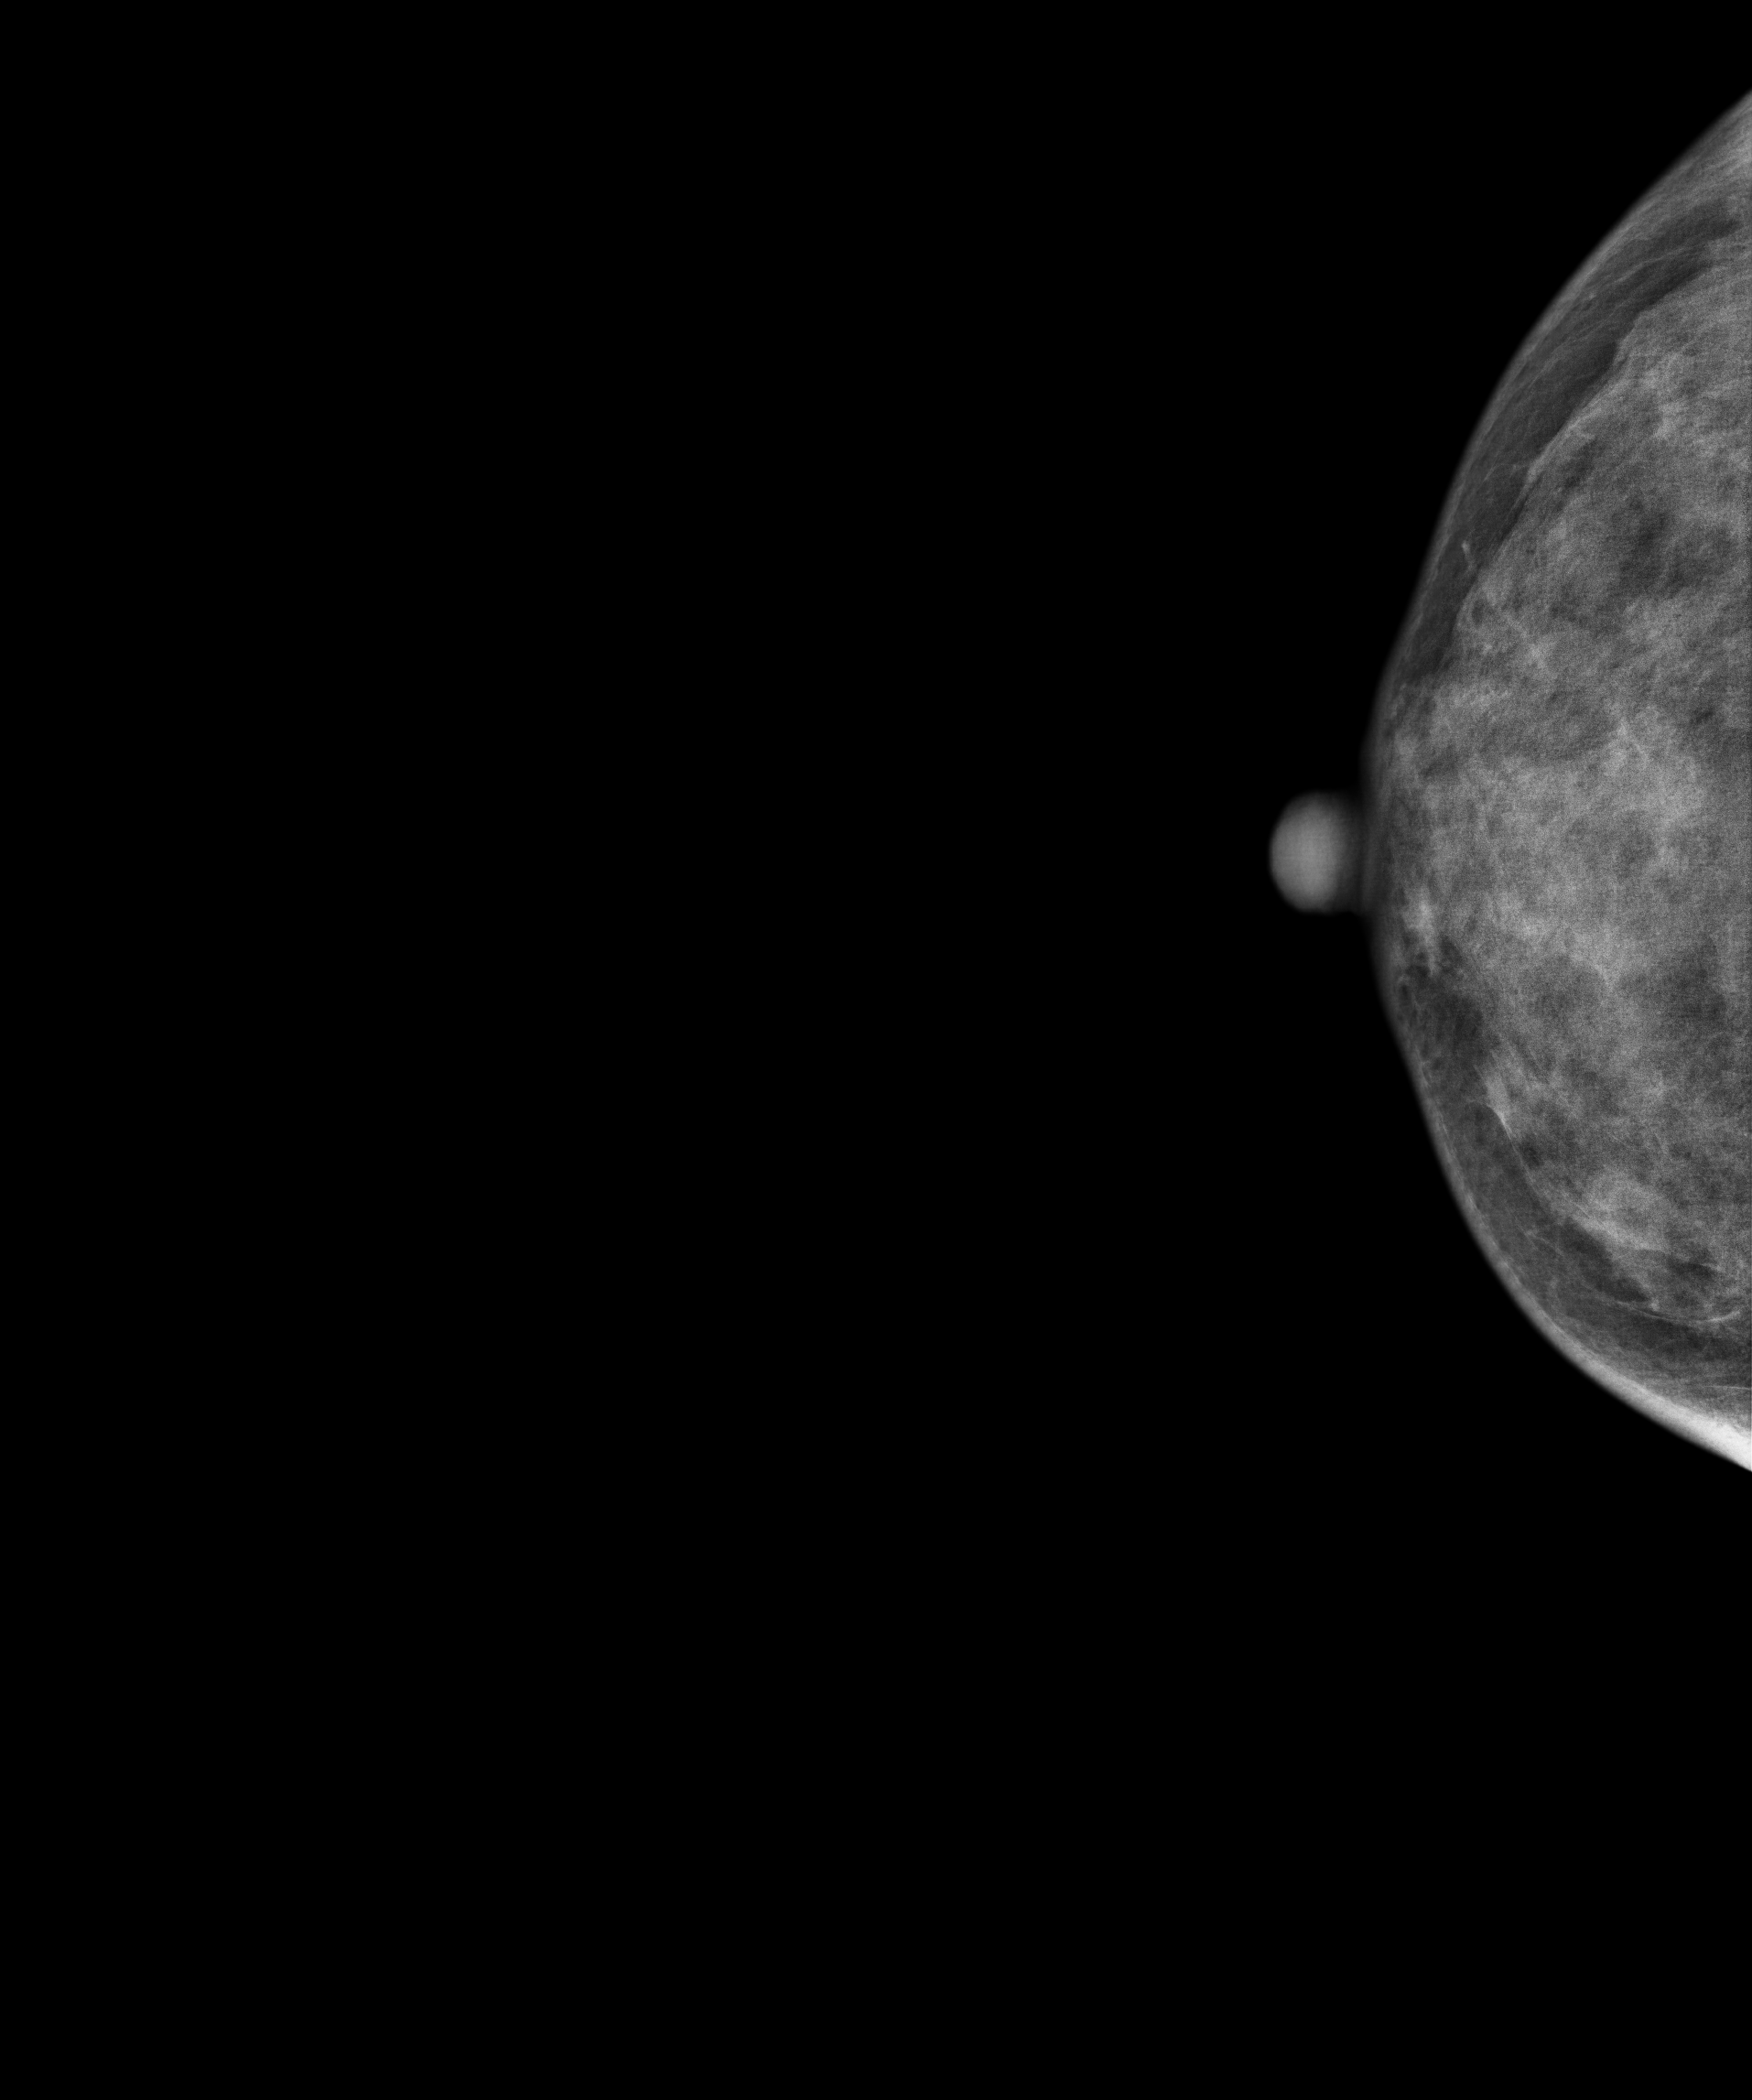
Digital mammography. Right breast, cranio-caudal projection. Patient age 42.
Contralateral breast — no documented abnormality on this side.